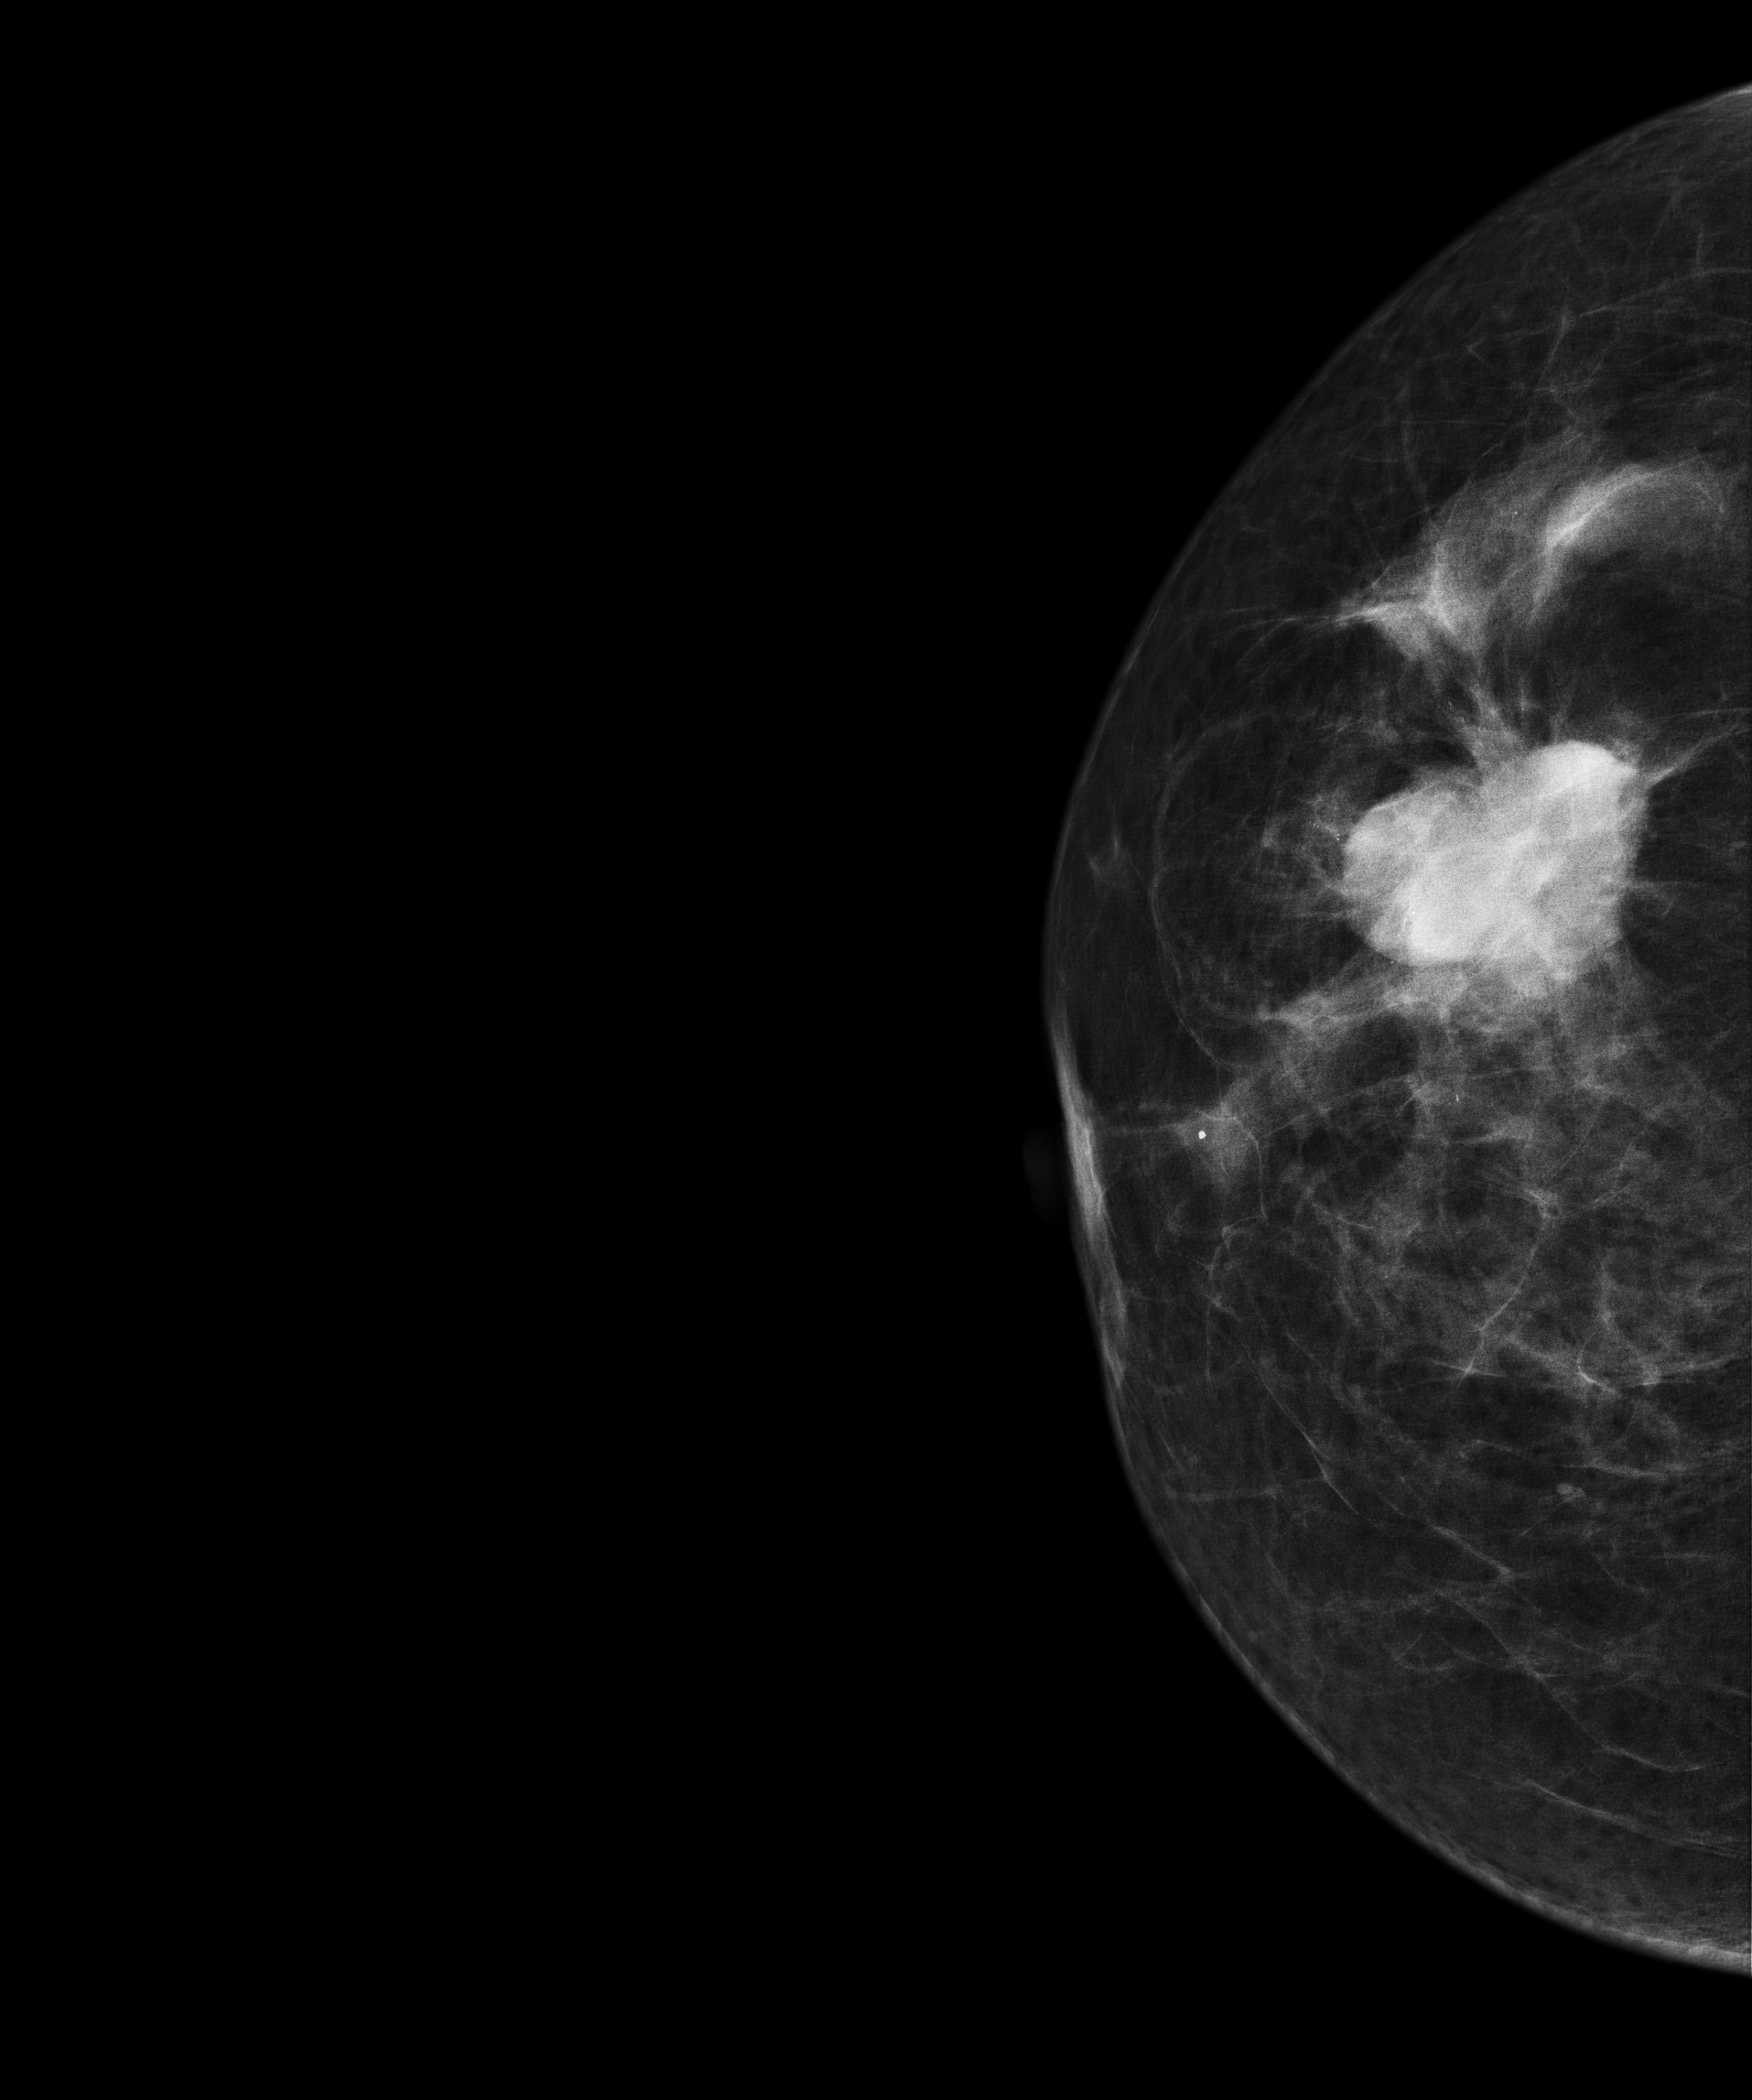
Mammogram — right cranio-caudal. Patient age 63.
This breast has a mass, pathology-confirmed malignant. Molecular subtype: luminal A.